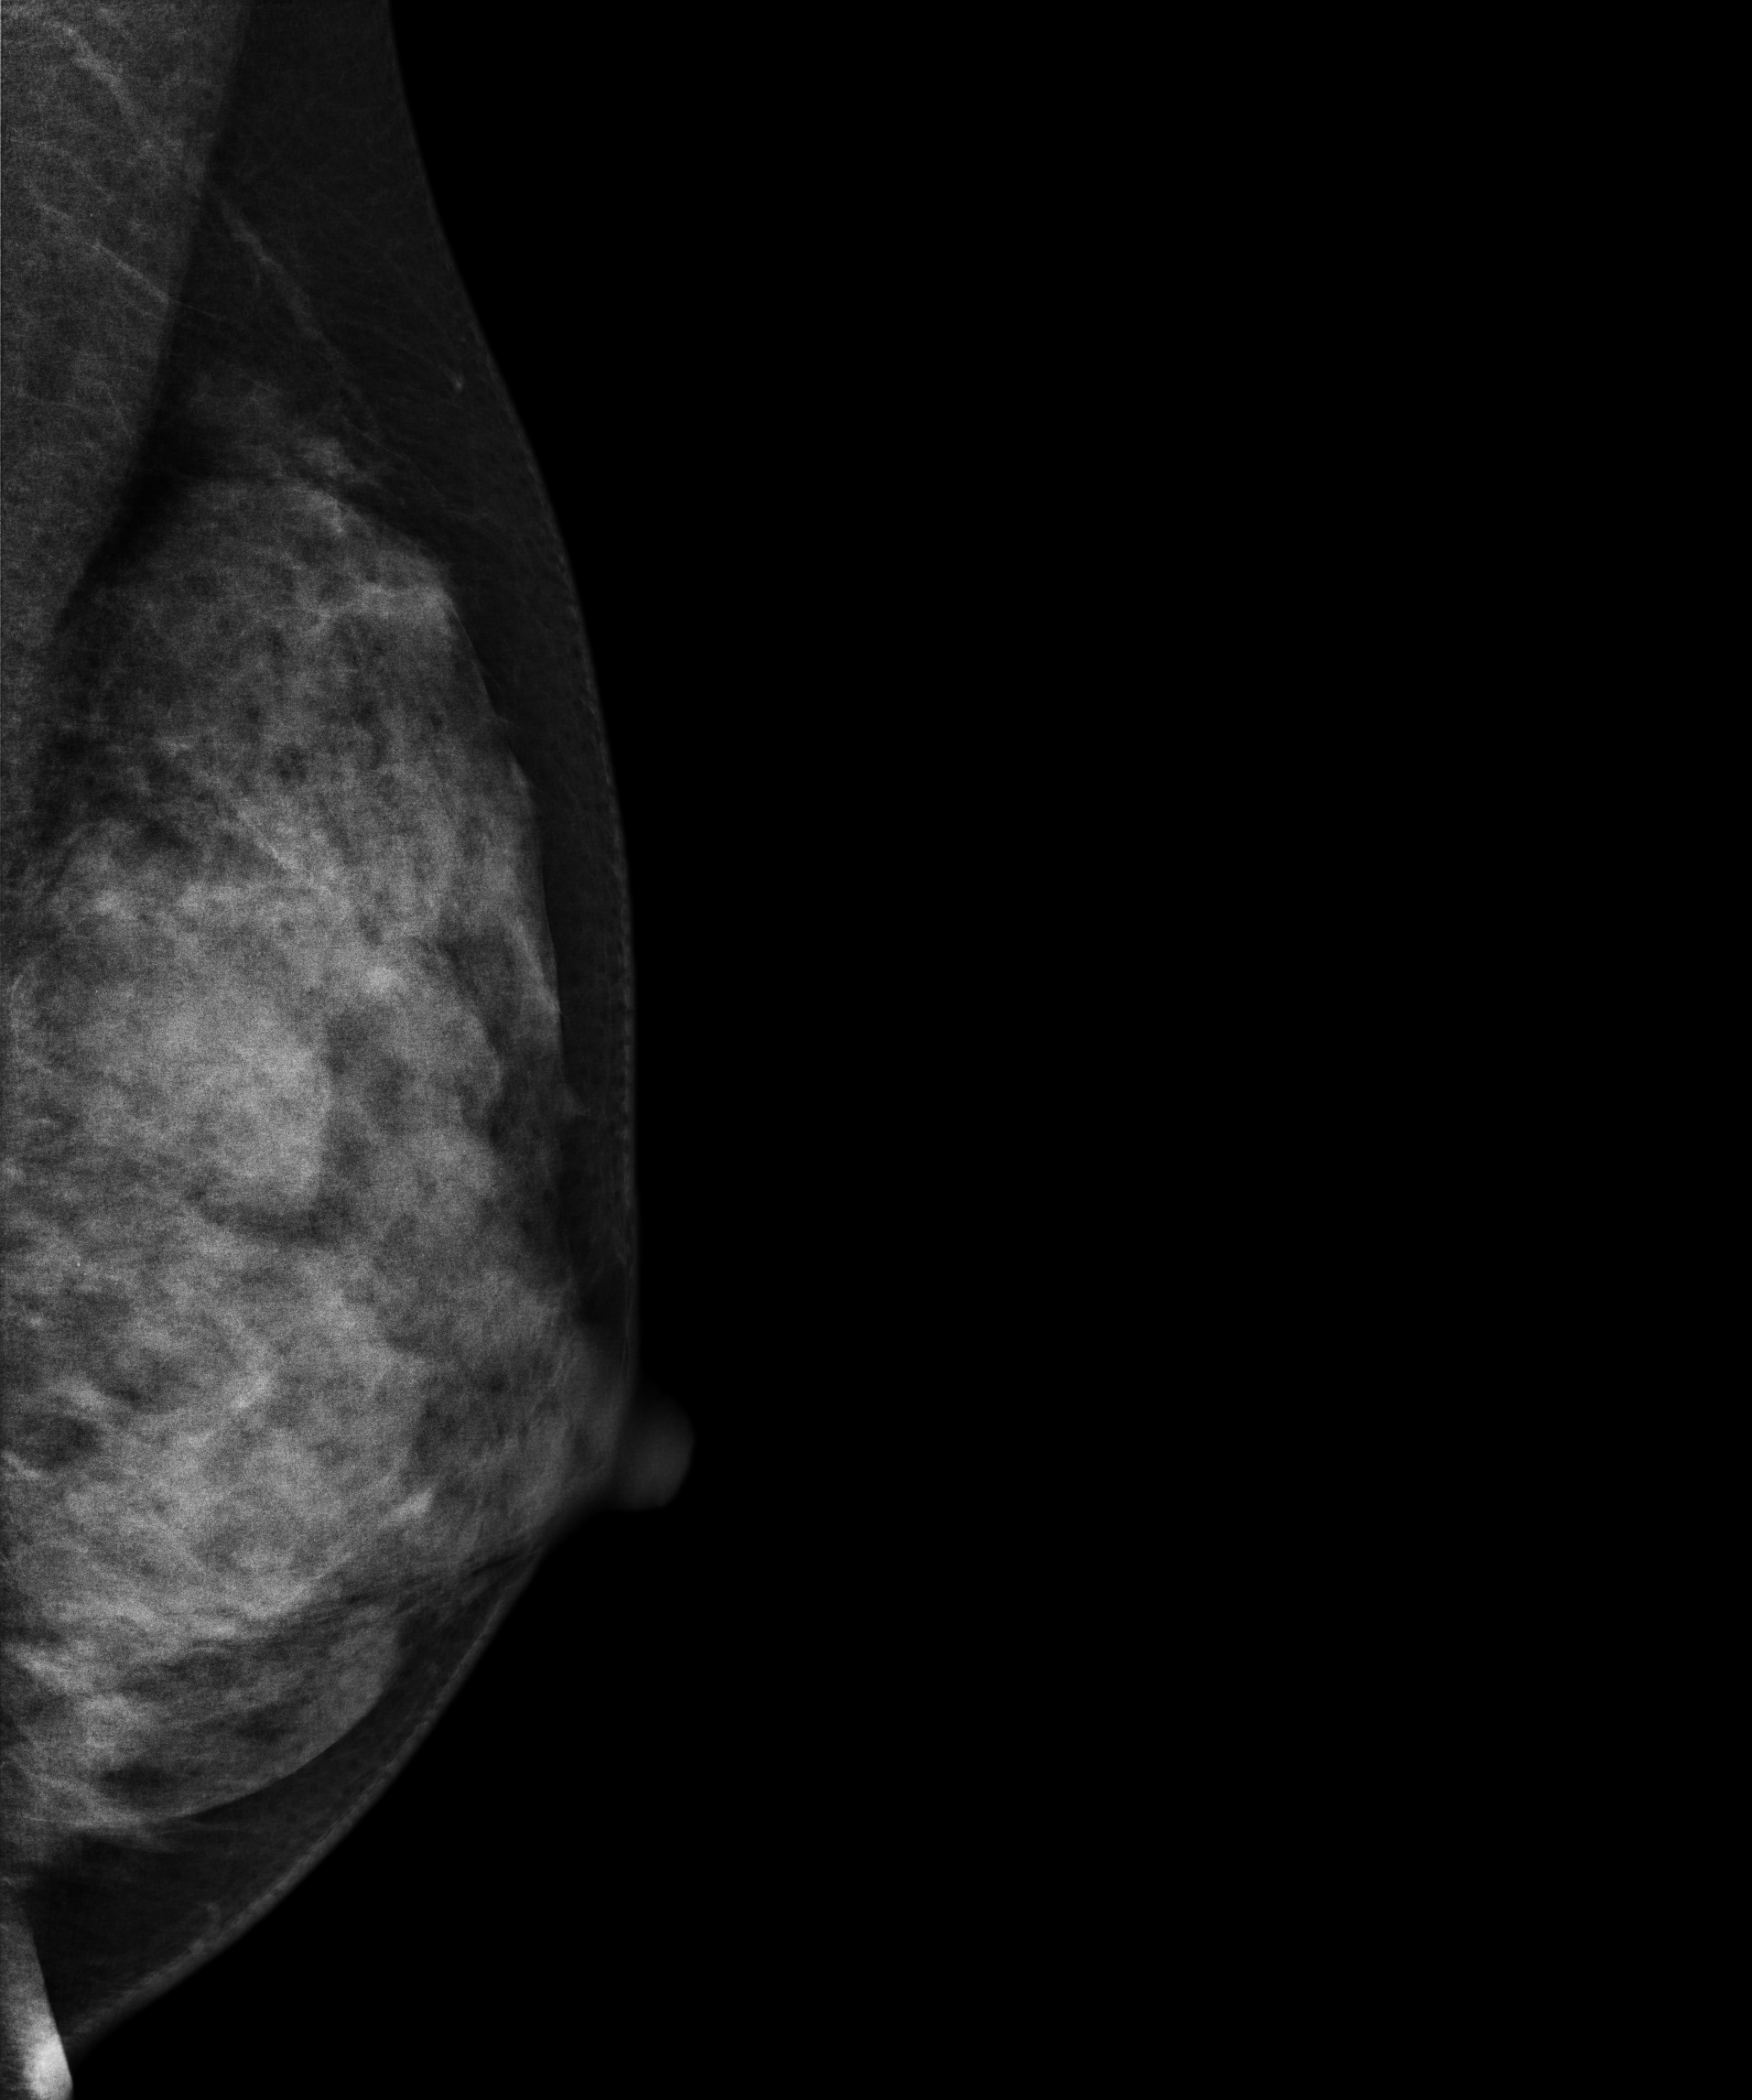
Digital mammography. Left breast, medio-lateral oblique projection. Patient age 35.
Contralateral breast — no documented abnormality on this side.